Digital mammography. Left breast, cranio-caudal projection. Patient age 44.
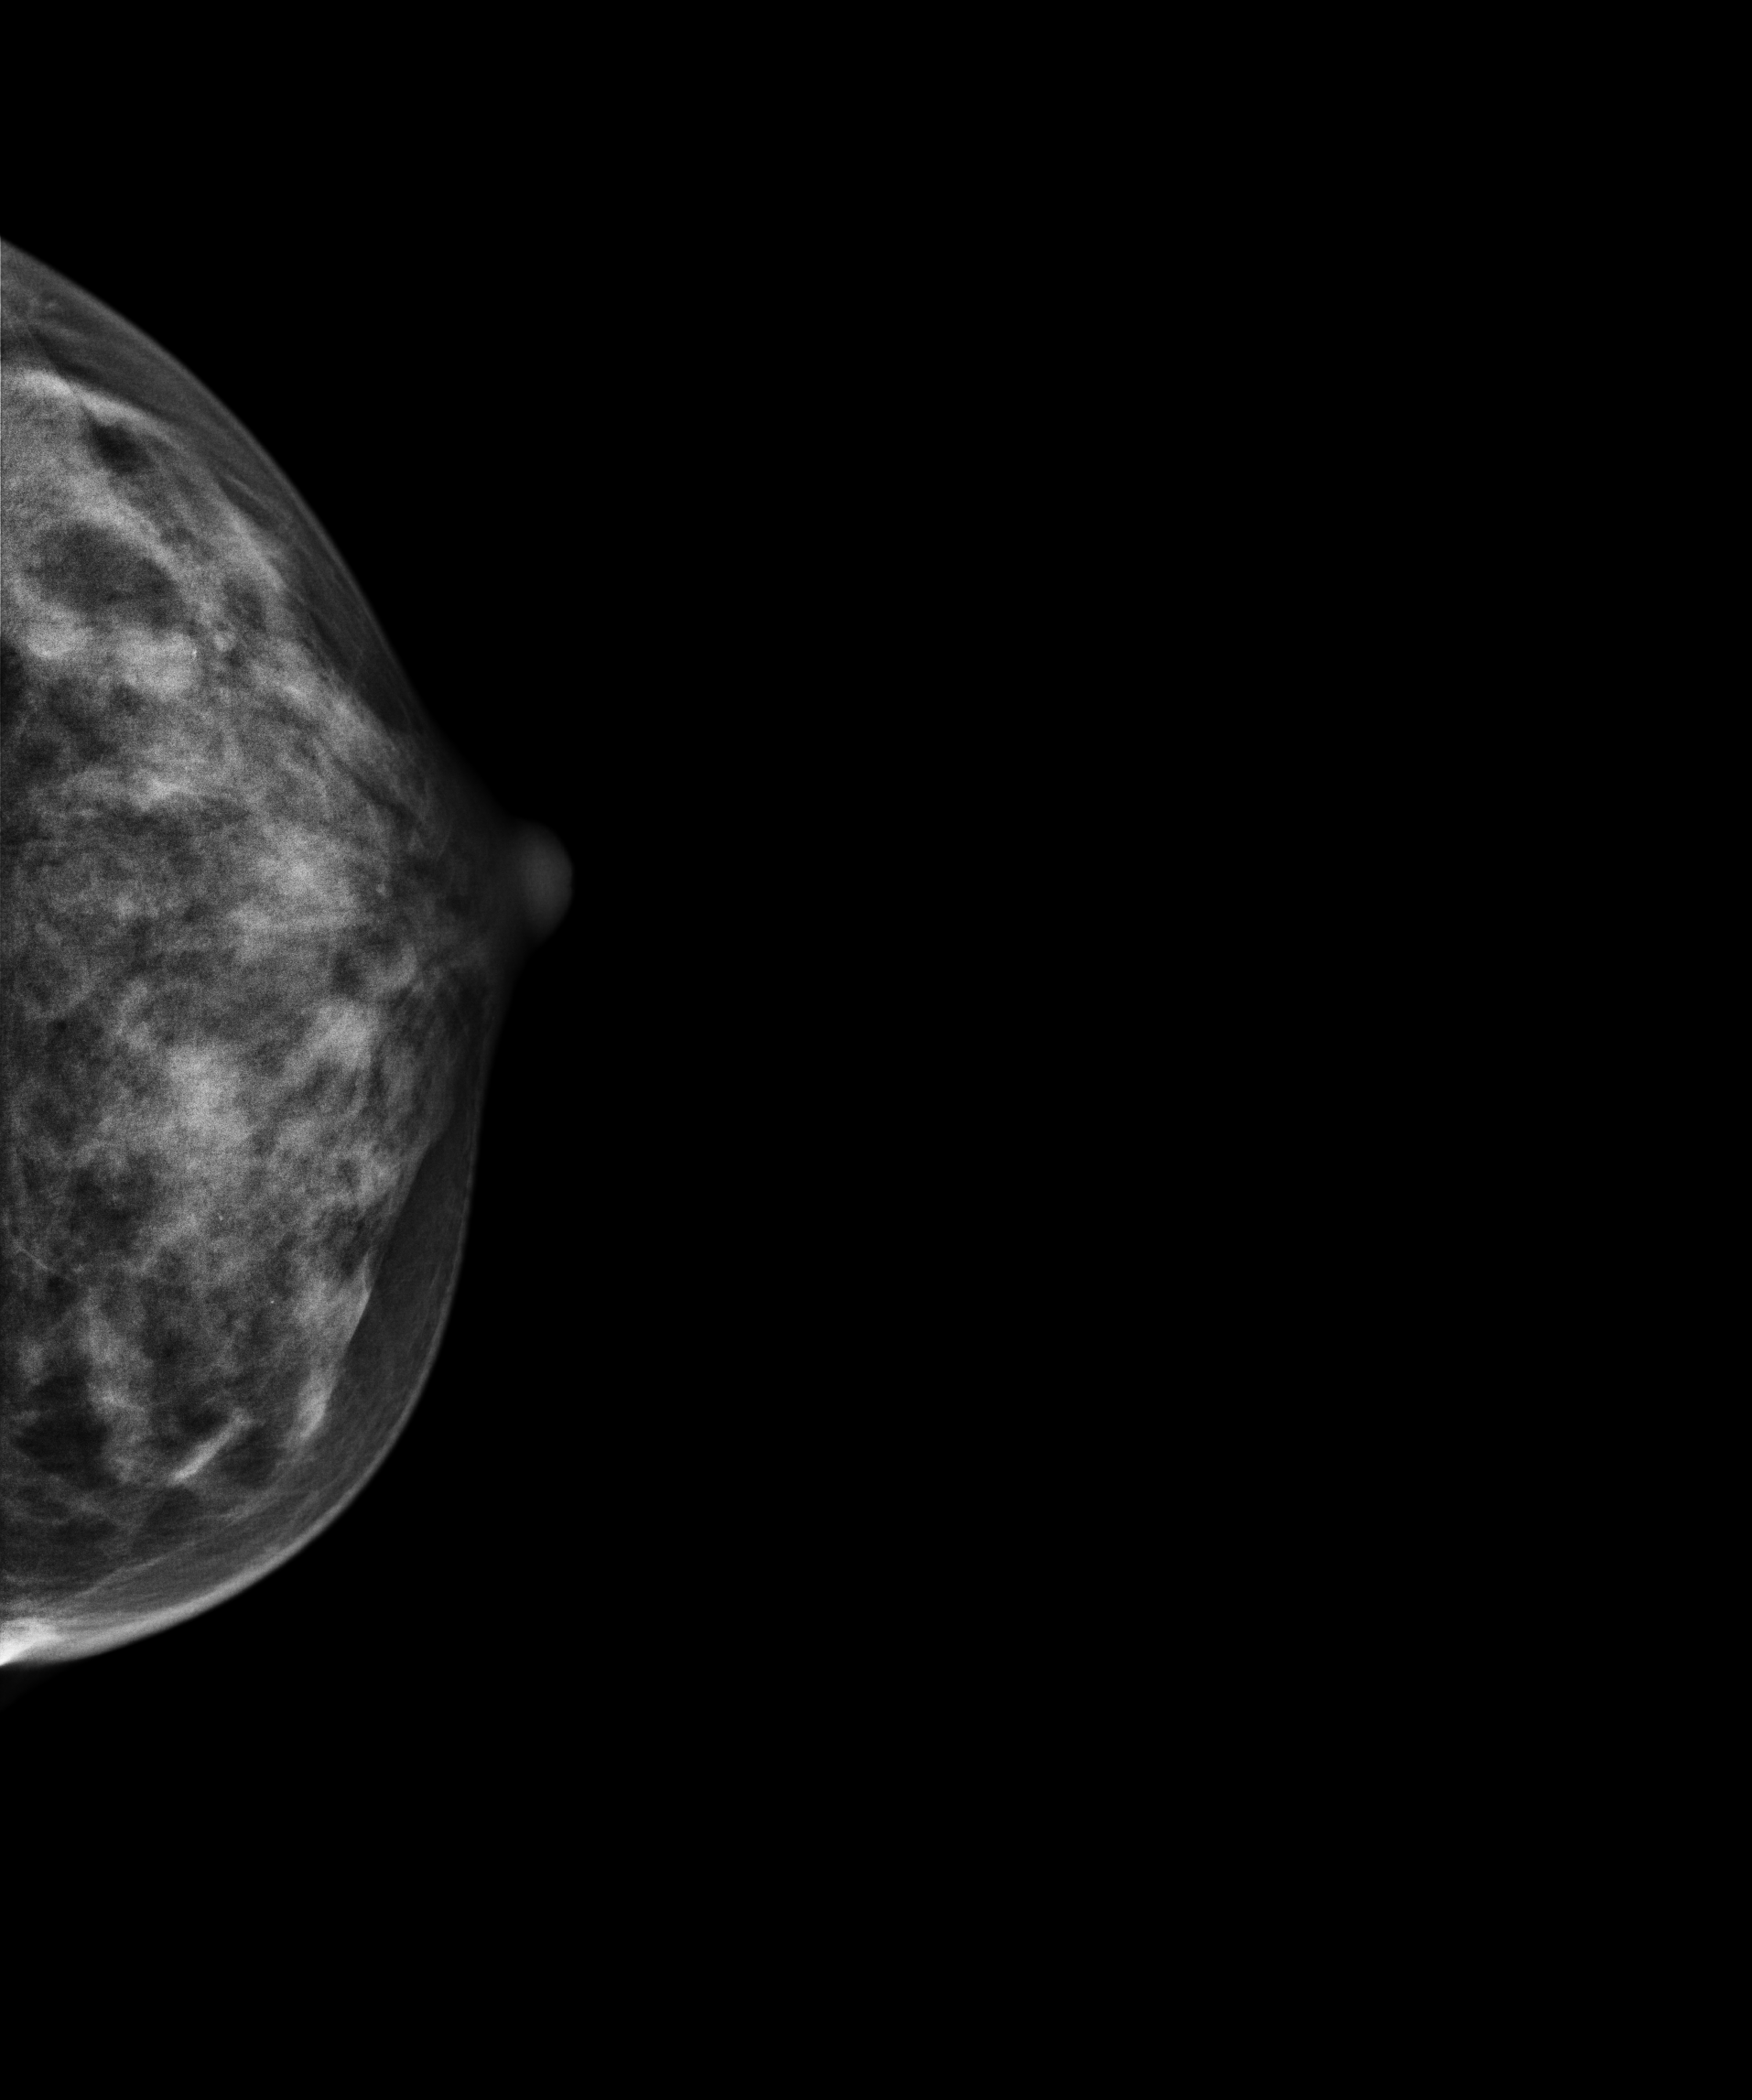
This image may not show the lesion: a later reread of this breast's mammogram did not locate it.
This breast has a mass and calcifications, pathology-confirmed benign.